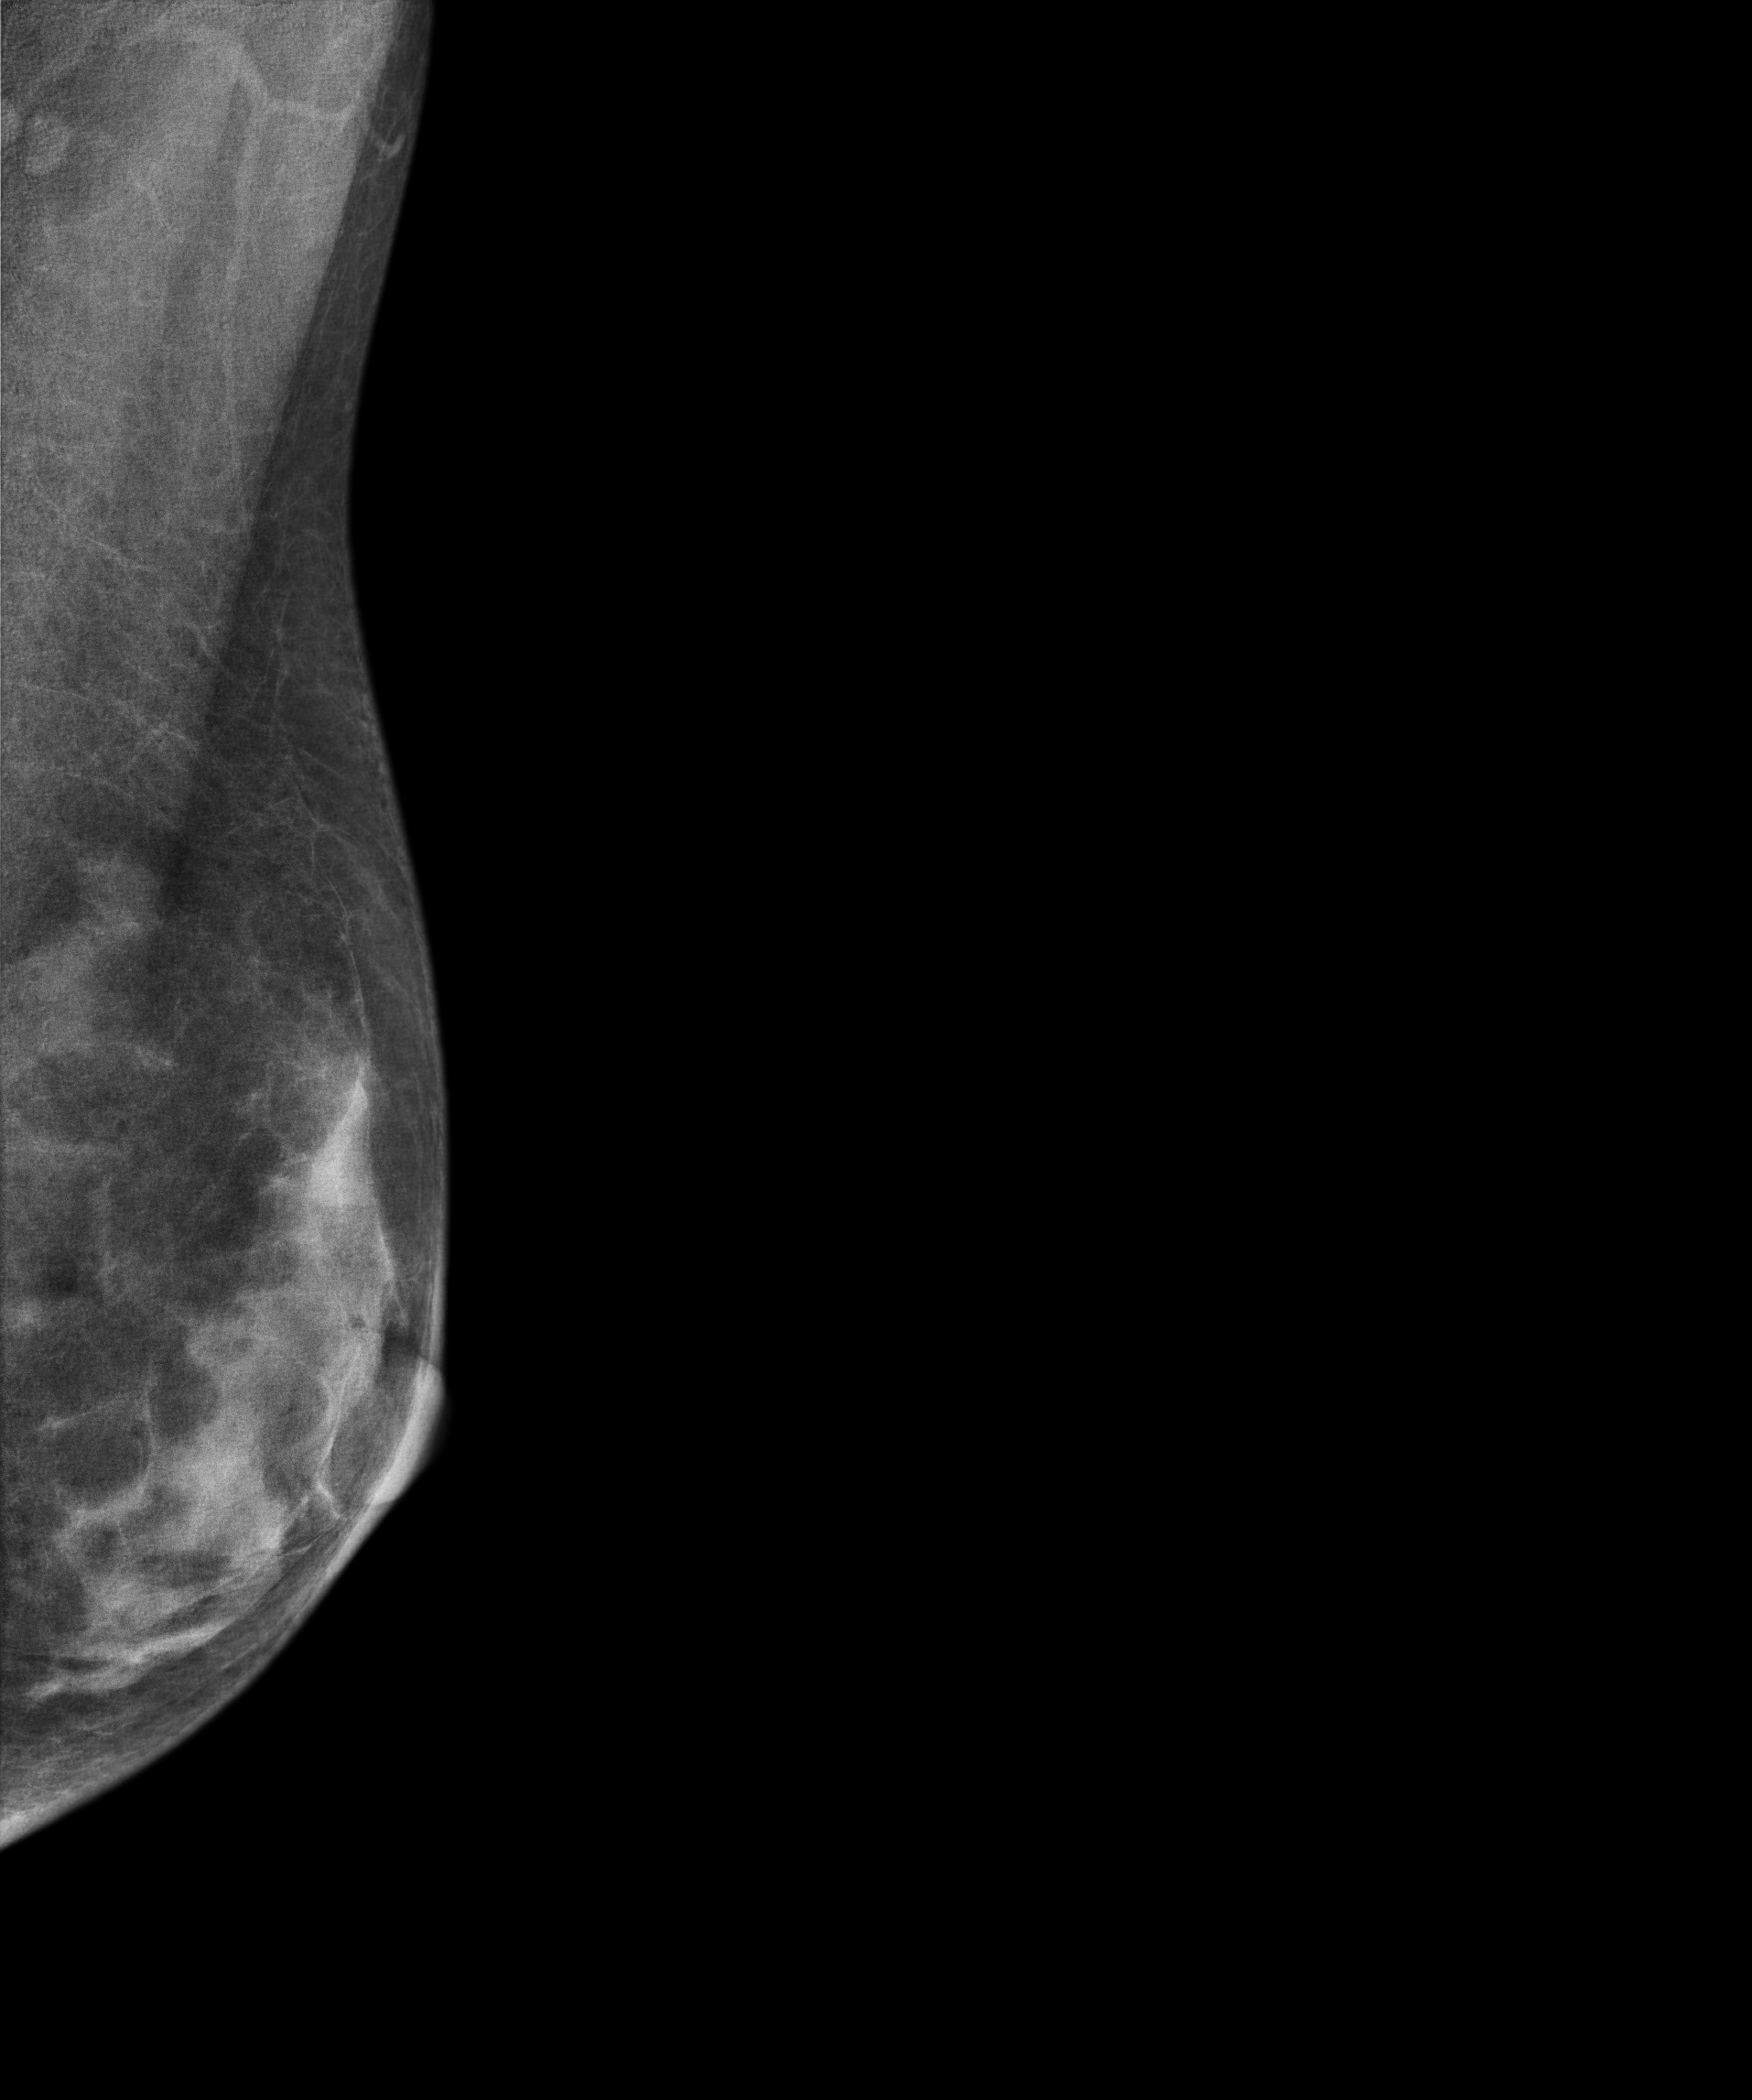
MLO mammogram of the left breast. Patient age 37.
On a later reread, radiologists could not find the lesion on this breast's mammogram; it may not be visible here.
This breast has a mass, histologically confirmed benign.